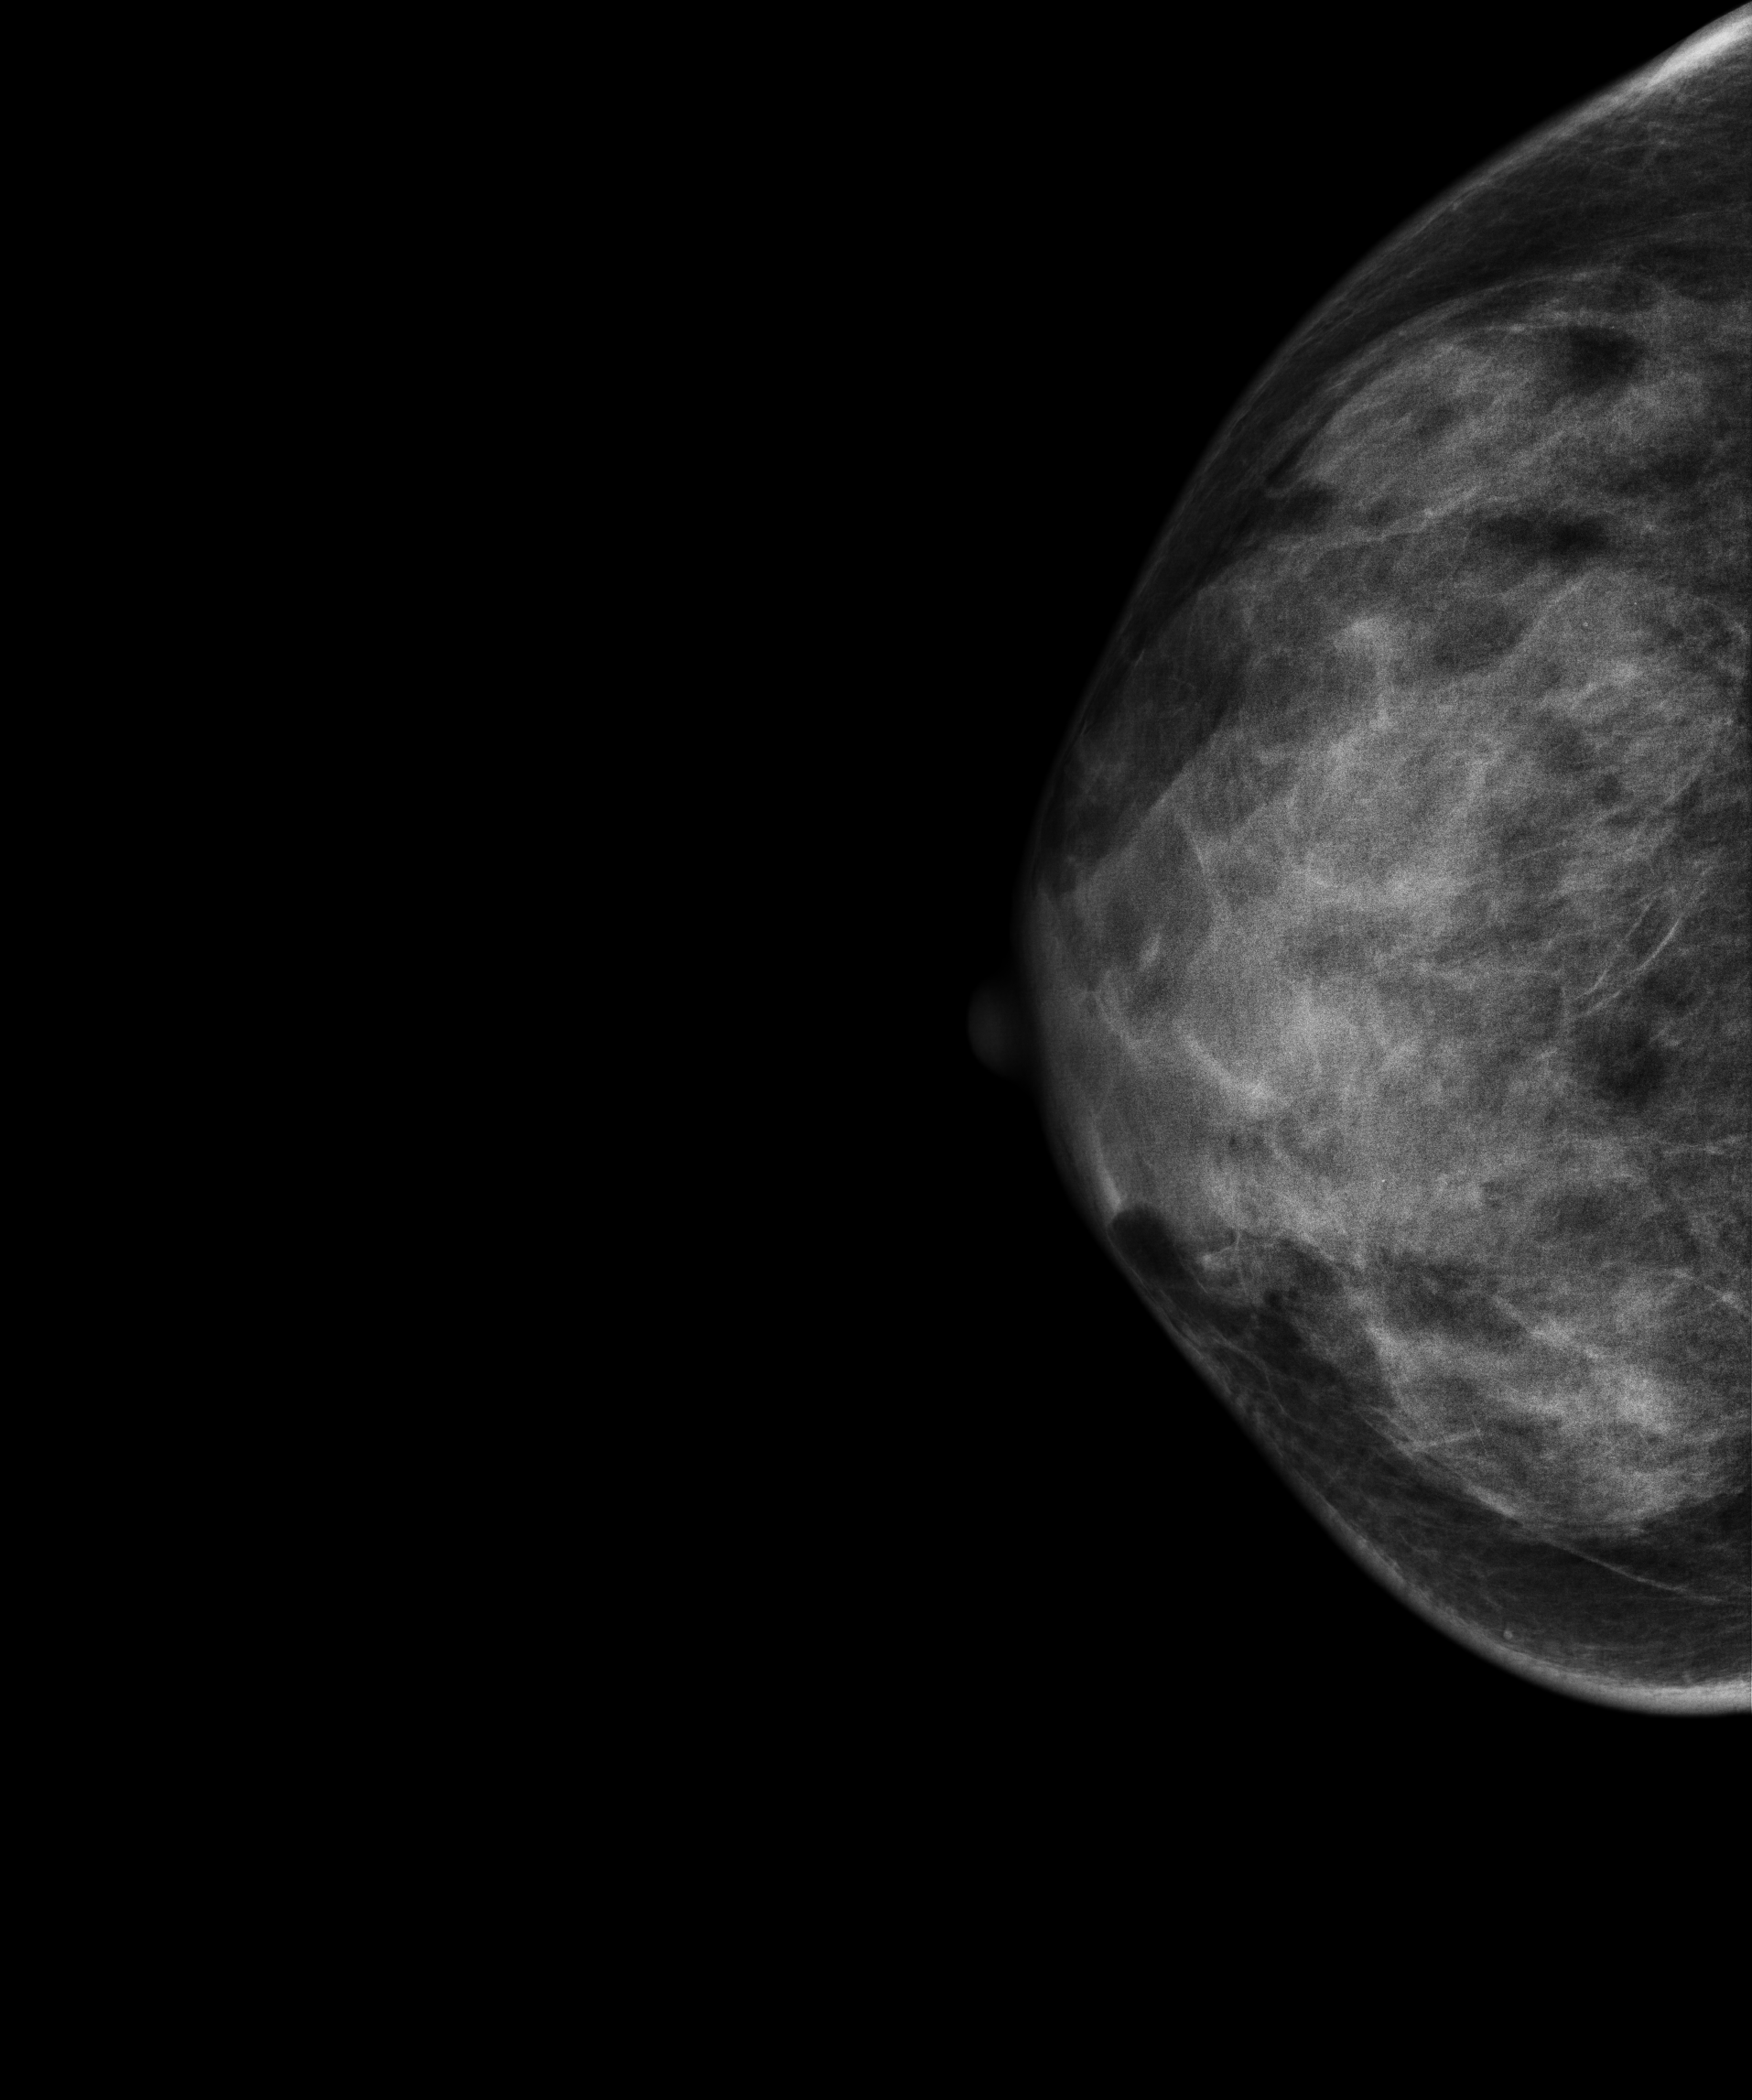
Mammogram — right CC. Patient age 42.
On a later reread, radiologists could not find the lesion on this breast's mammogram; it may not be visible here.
This breast has a mass, histologically confirmed malignant.